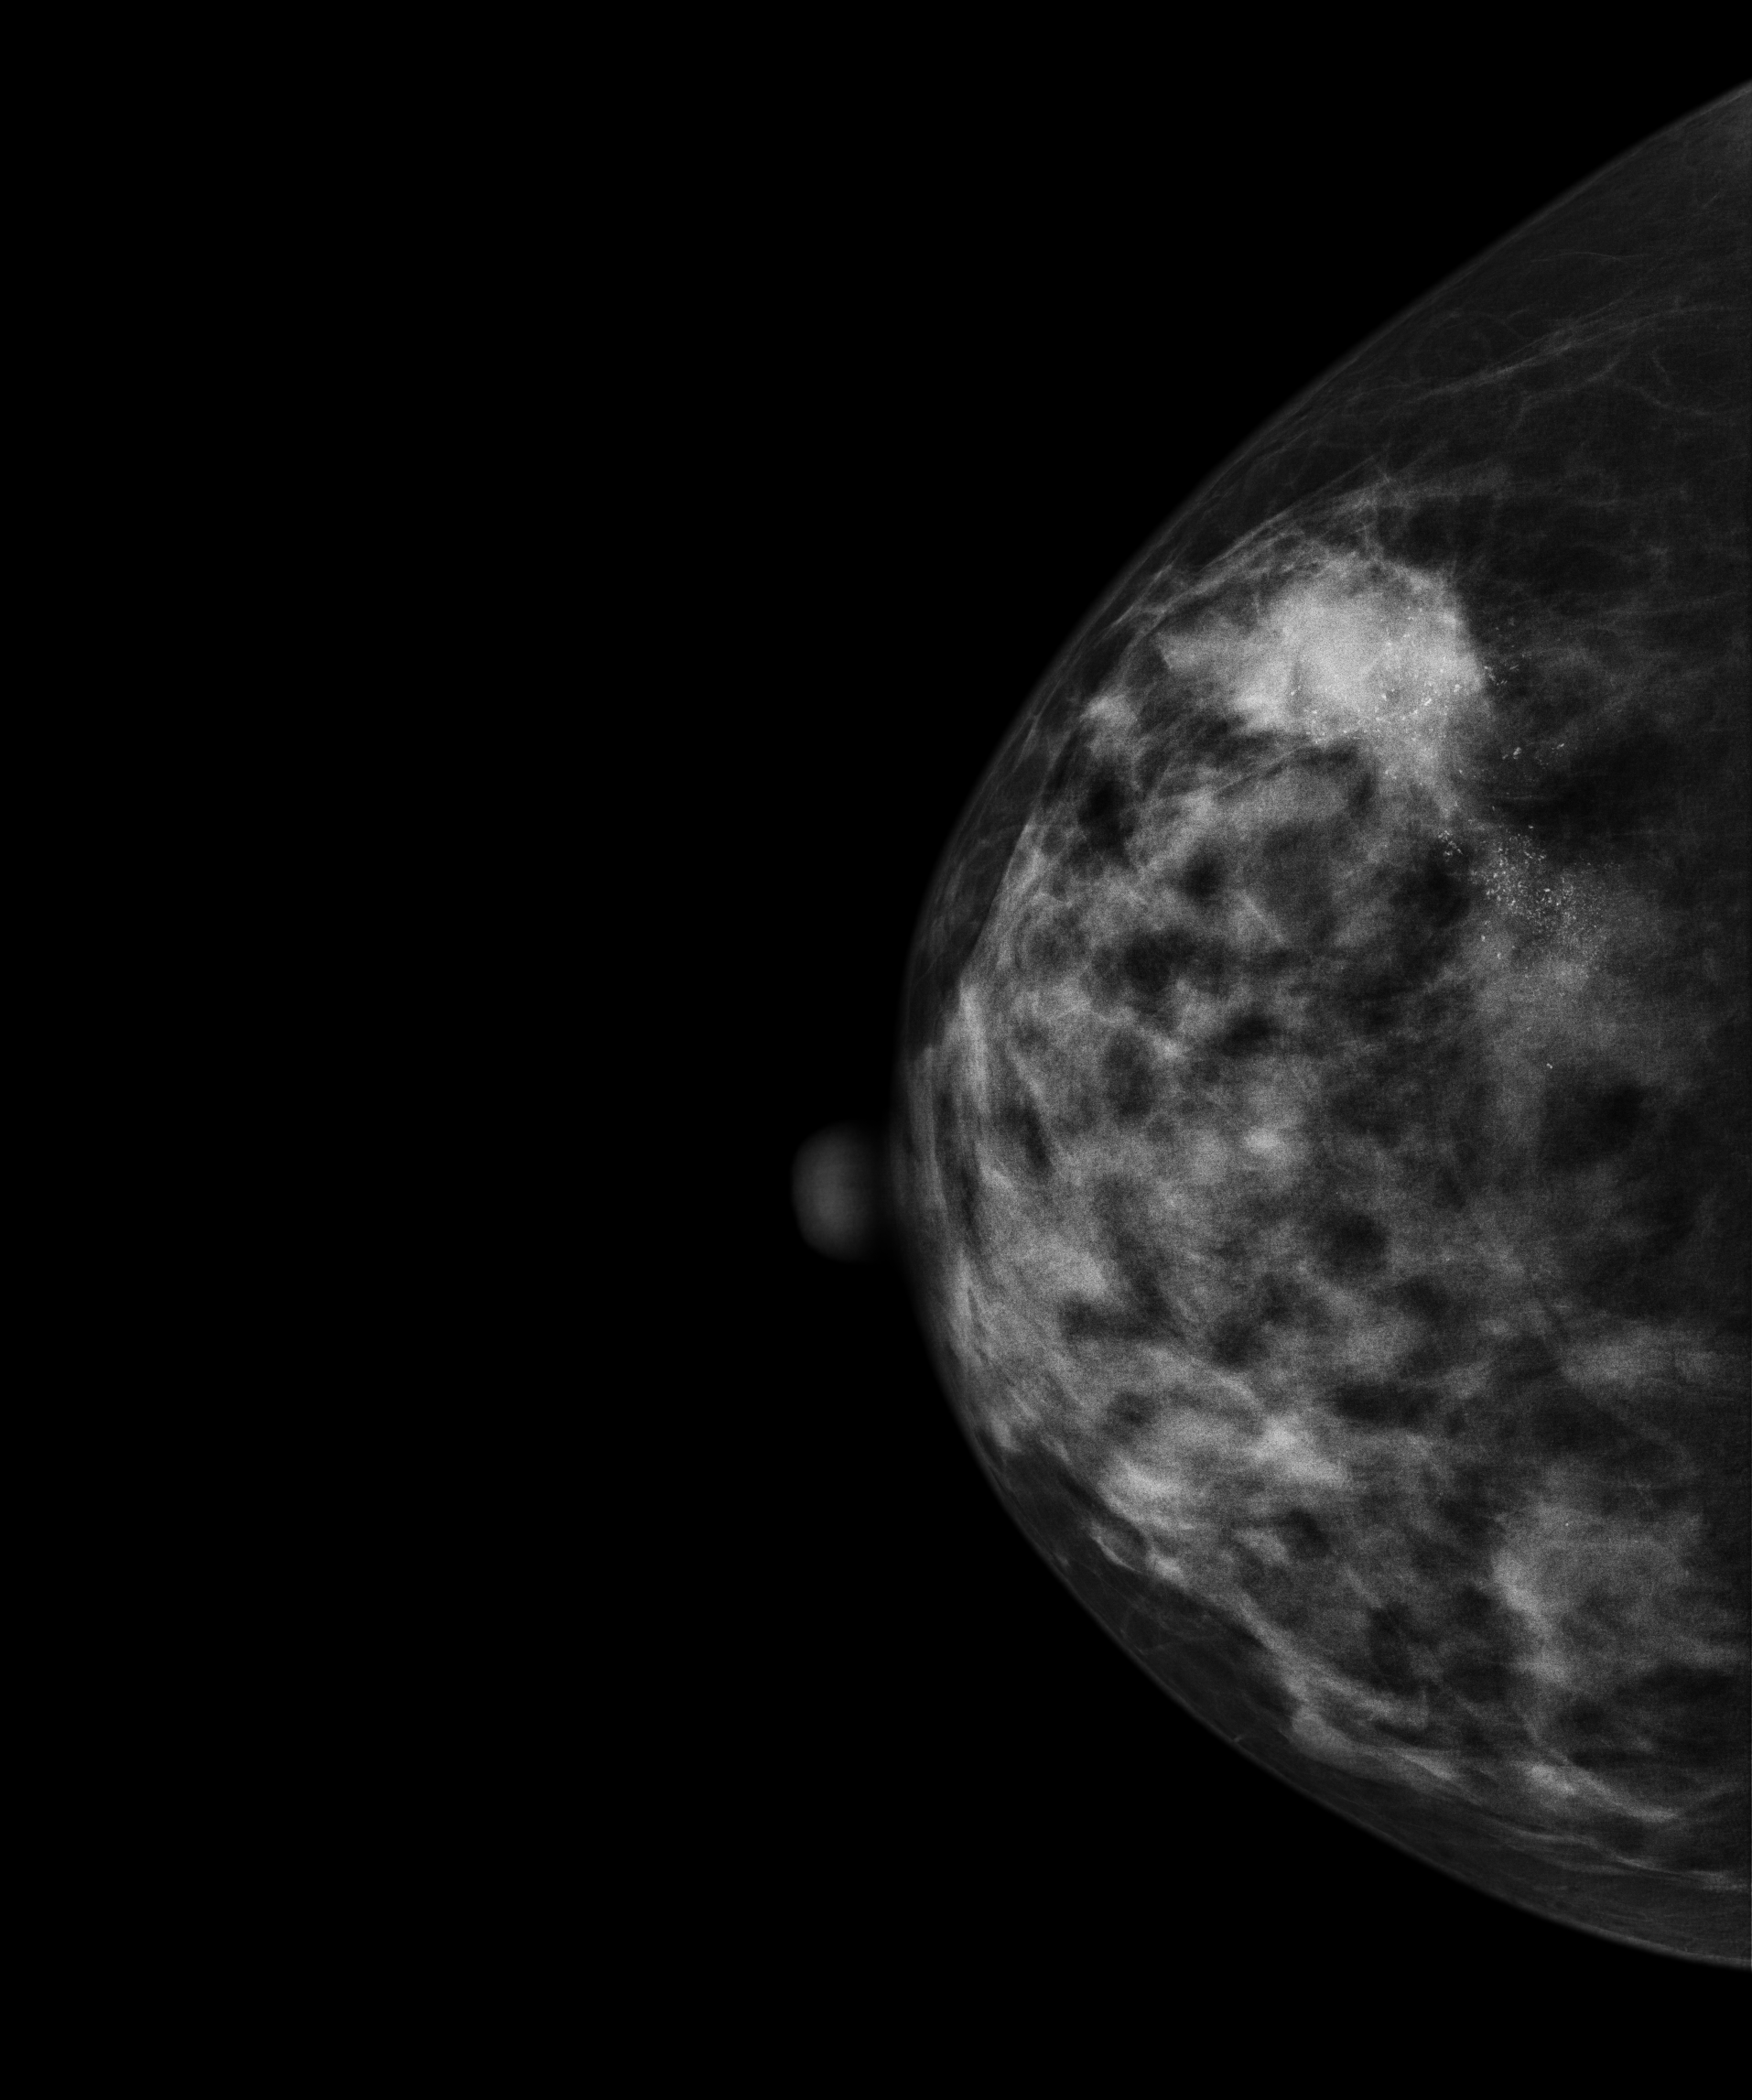
Digital mammography. Right breast, CC projection. 35-year-old patient.
This breast has a mass and calcifications, histologically confirmed malignant. Molecular subtype: HER2-enriched.